Left-breast mammogram, CC. 66-year-old patient.
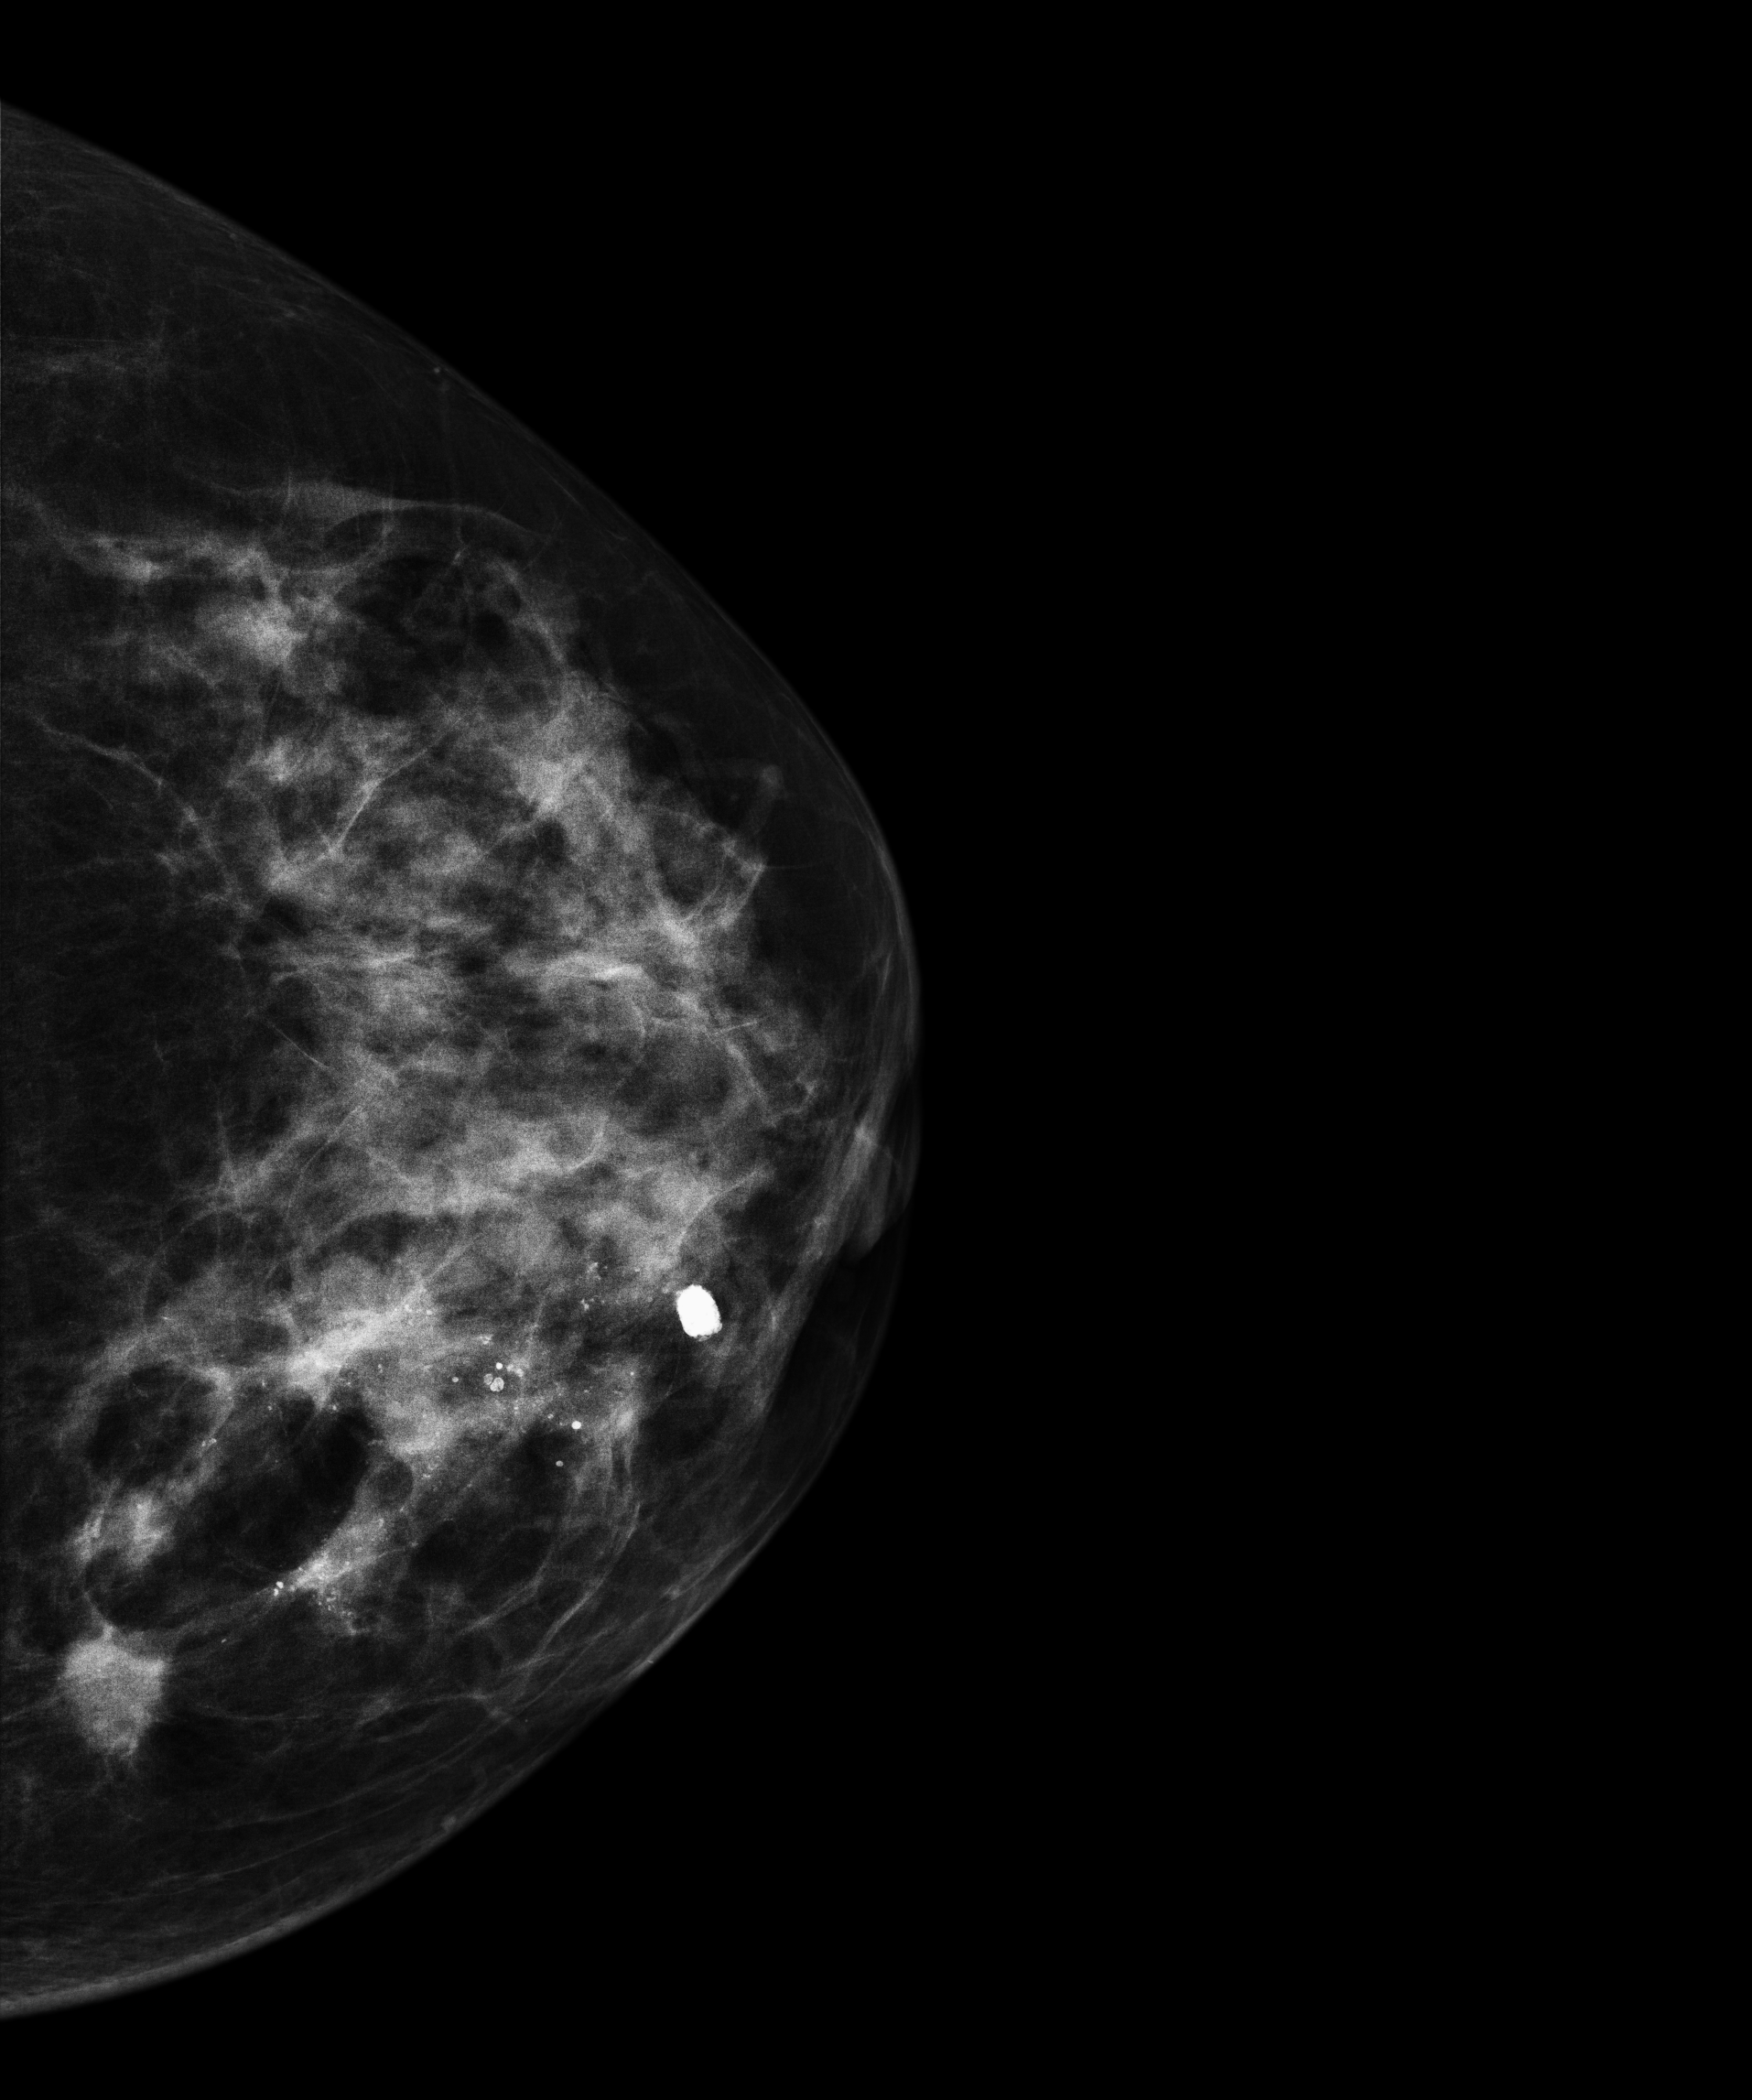
This breast has a mass and calcifications, histologically confirmed malignant. Molecular subtype: luminal B.